Left-breast mammogram, MLO. 36-year-old patient.
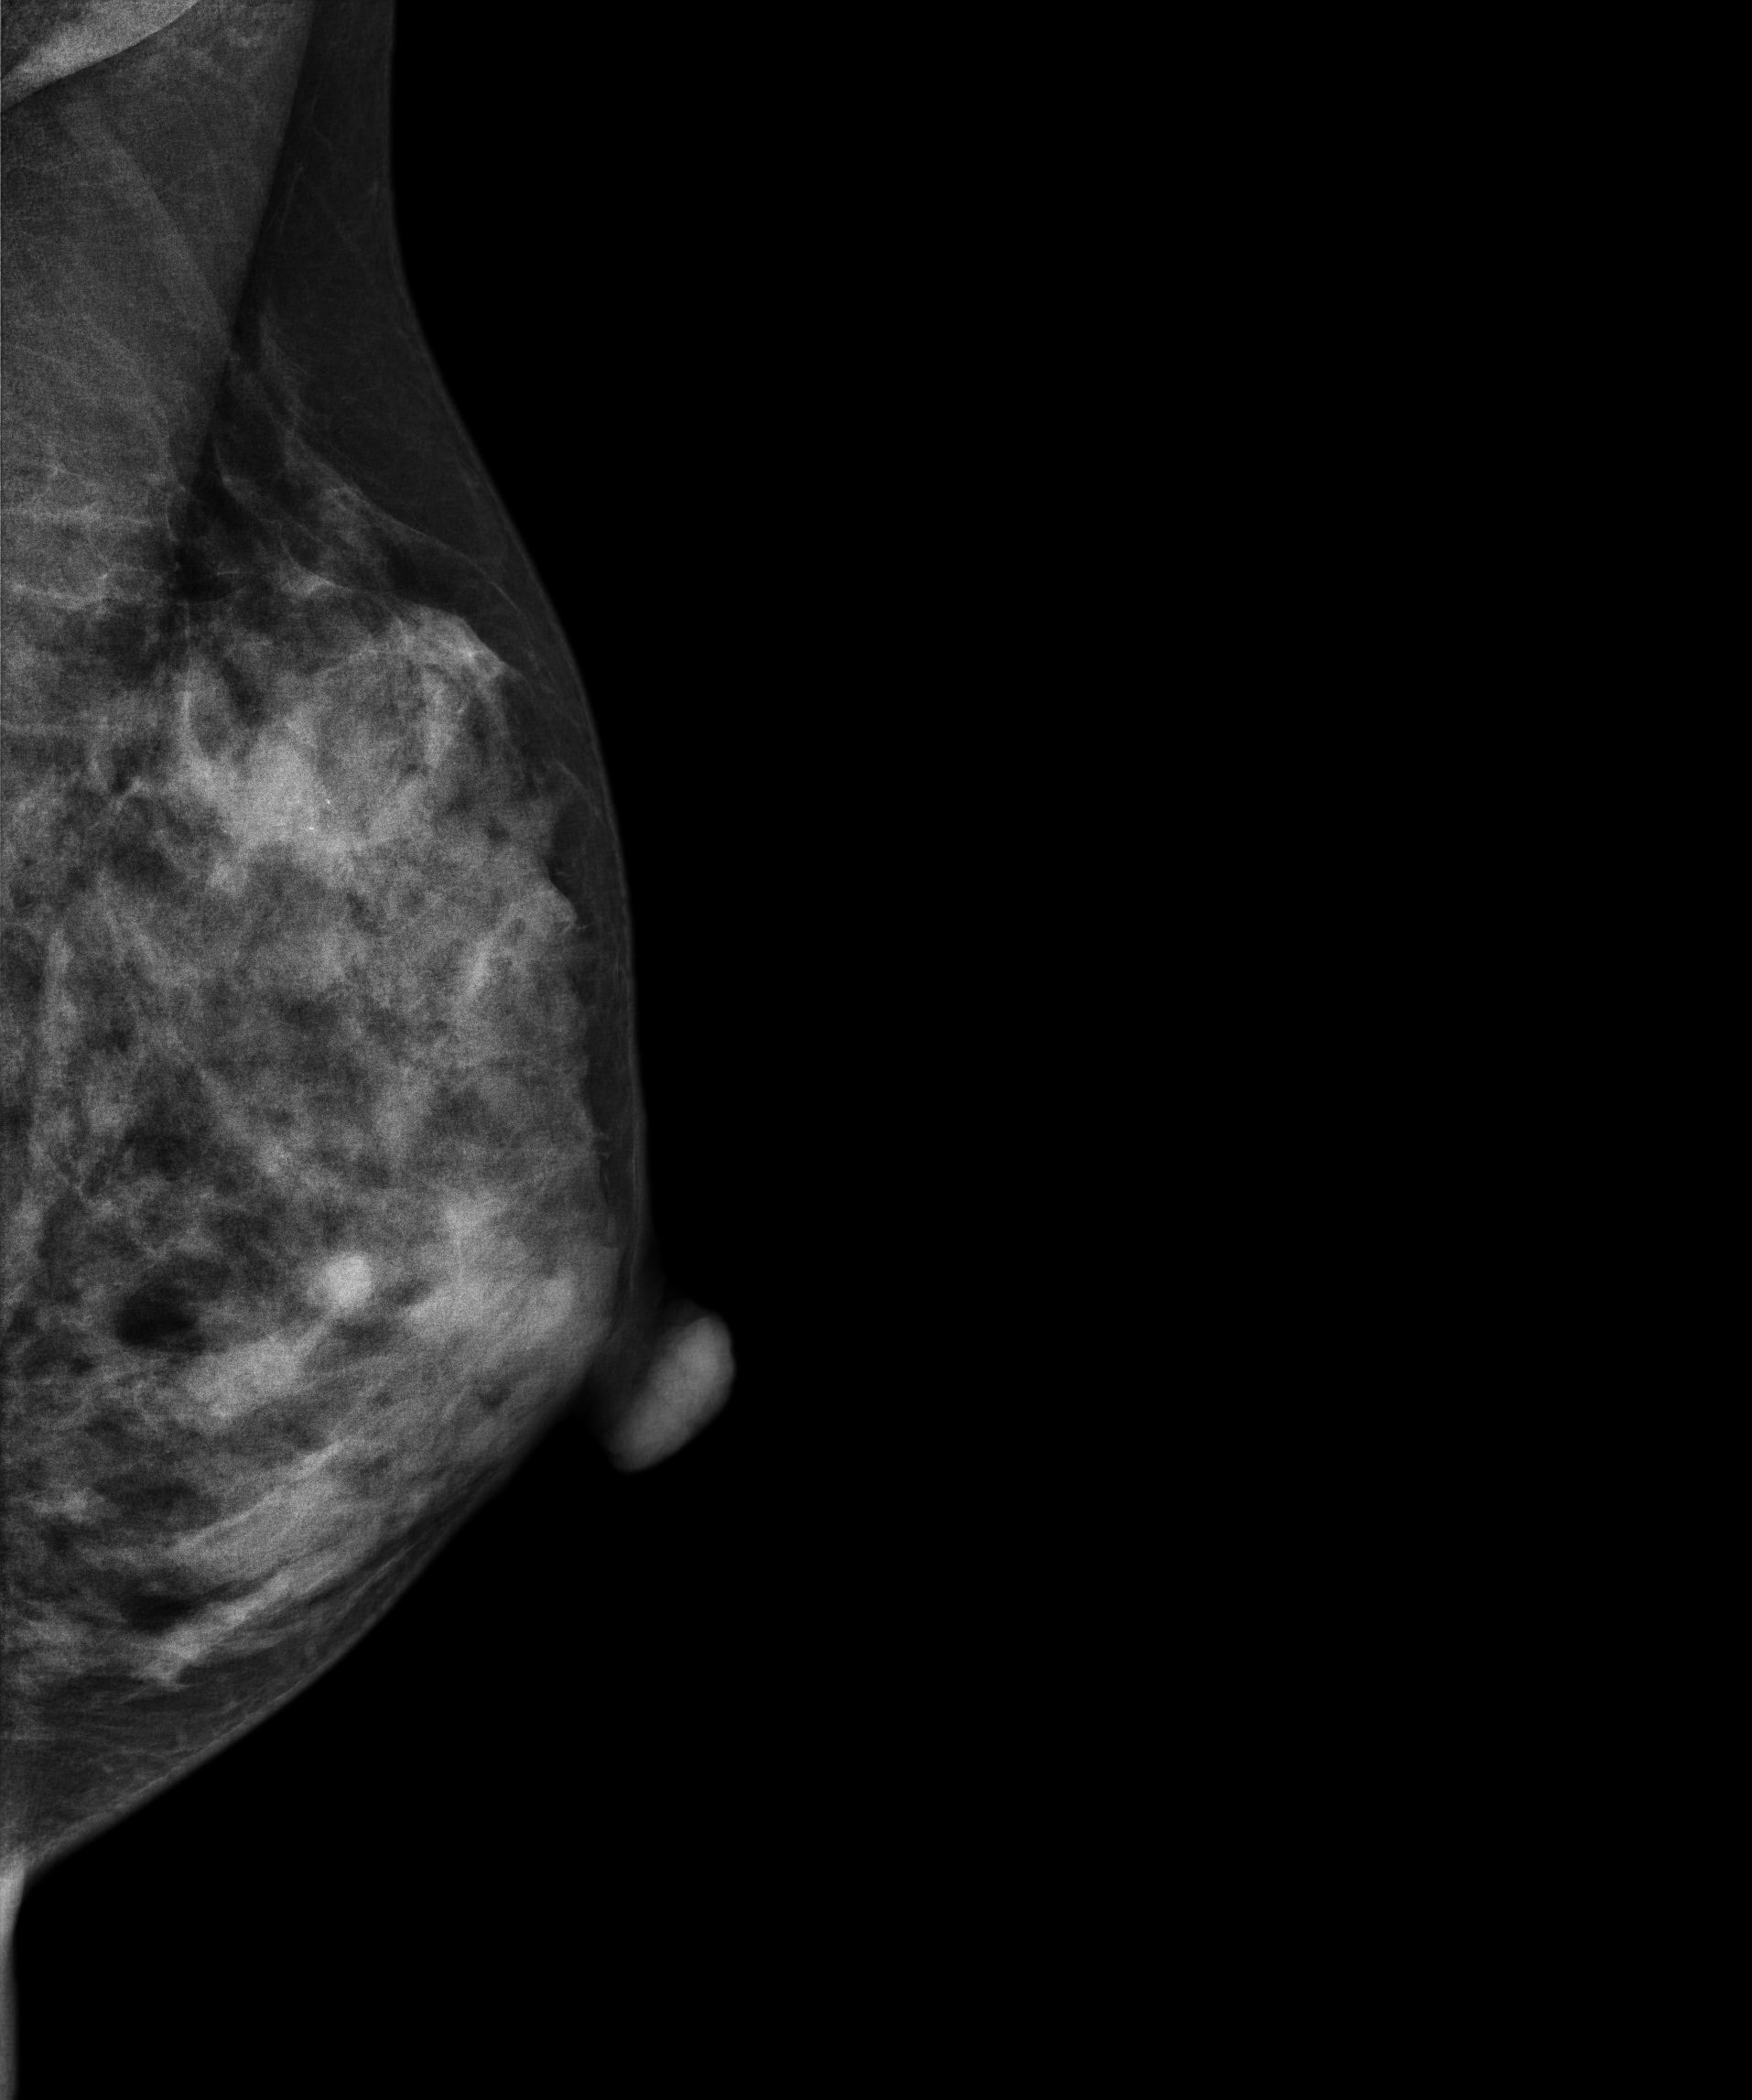
This breast has a mass and calcifications, pathology-confirmed malignant. Molecular subtype: luminal B.